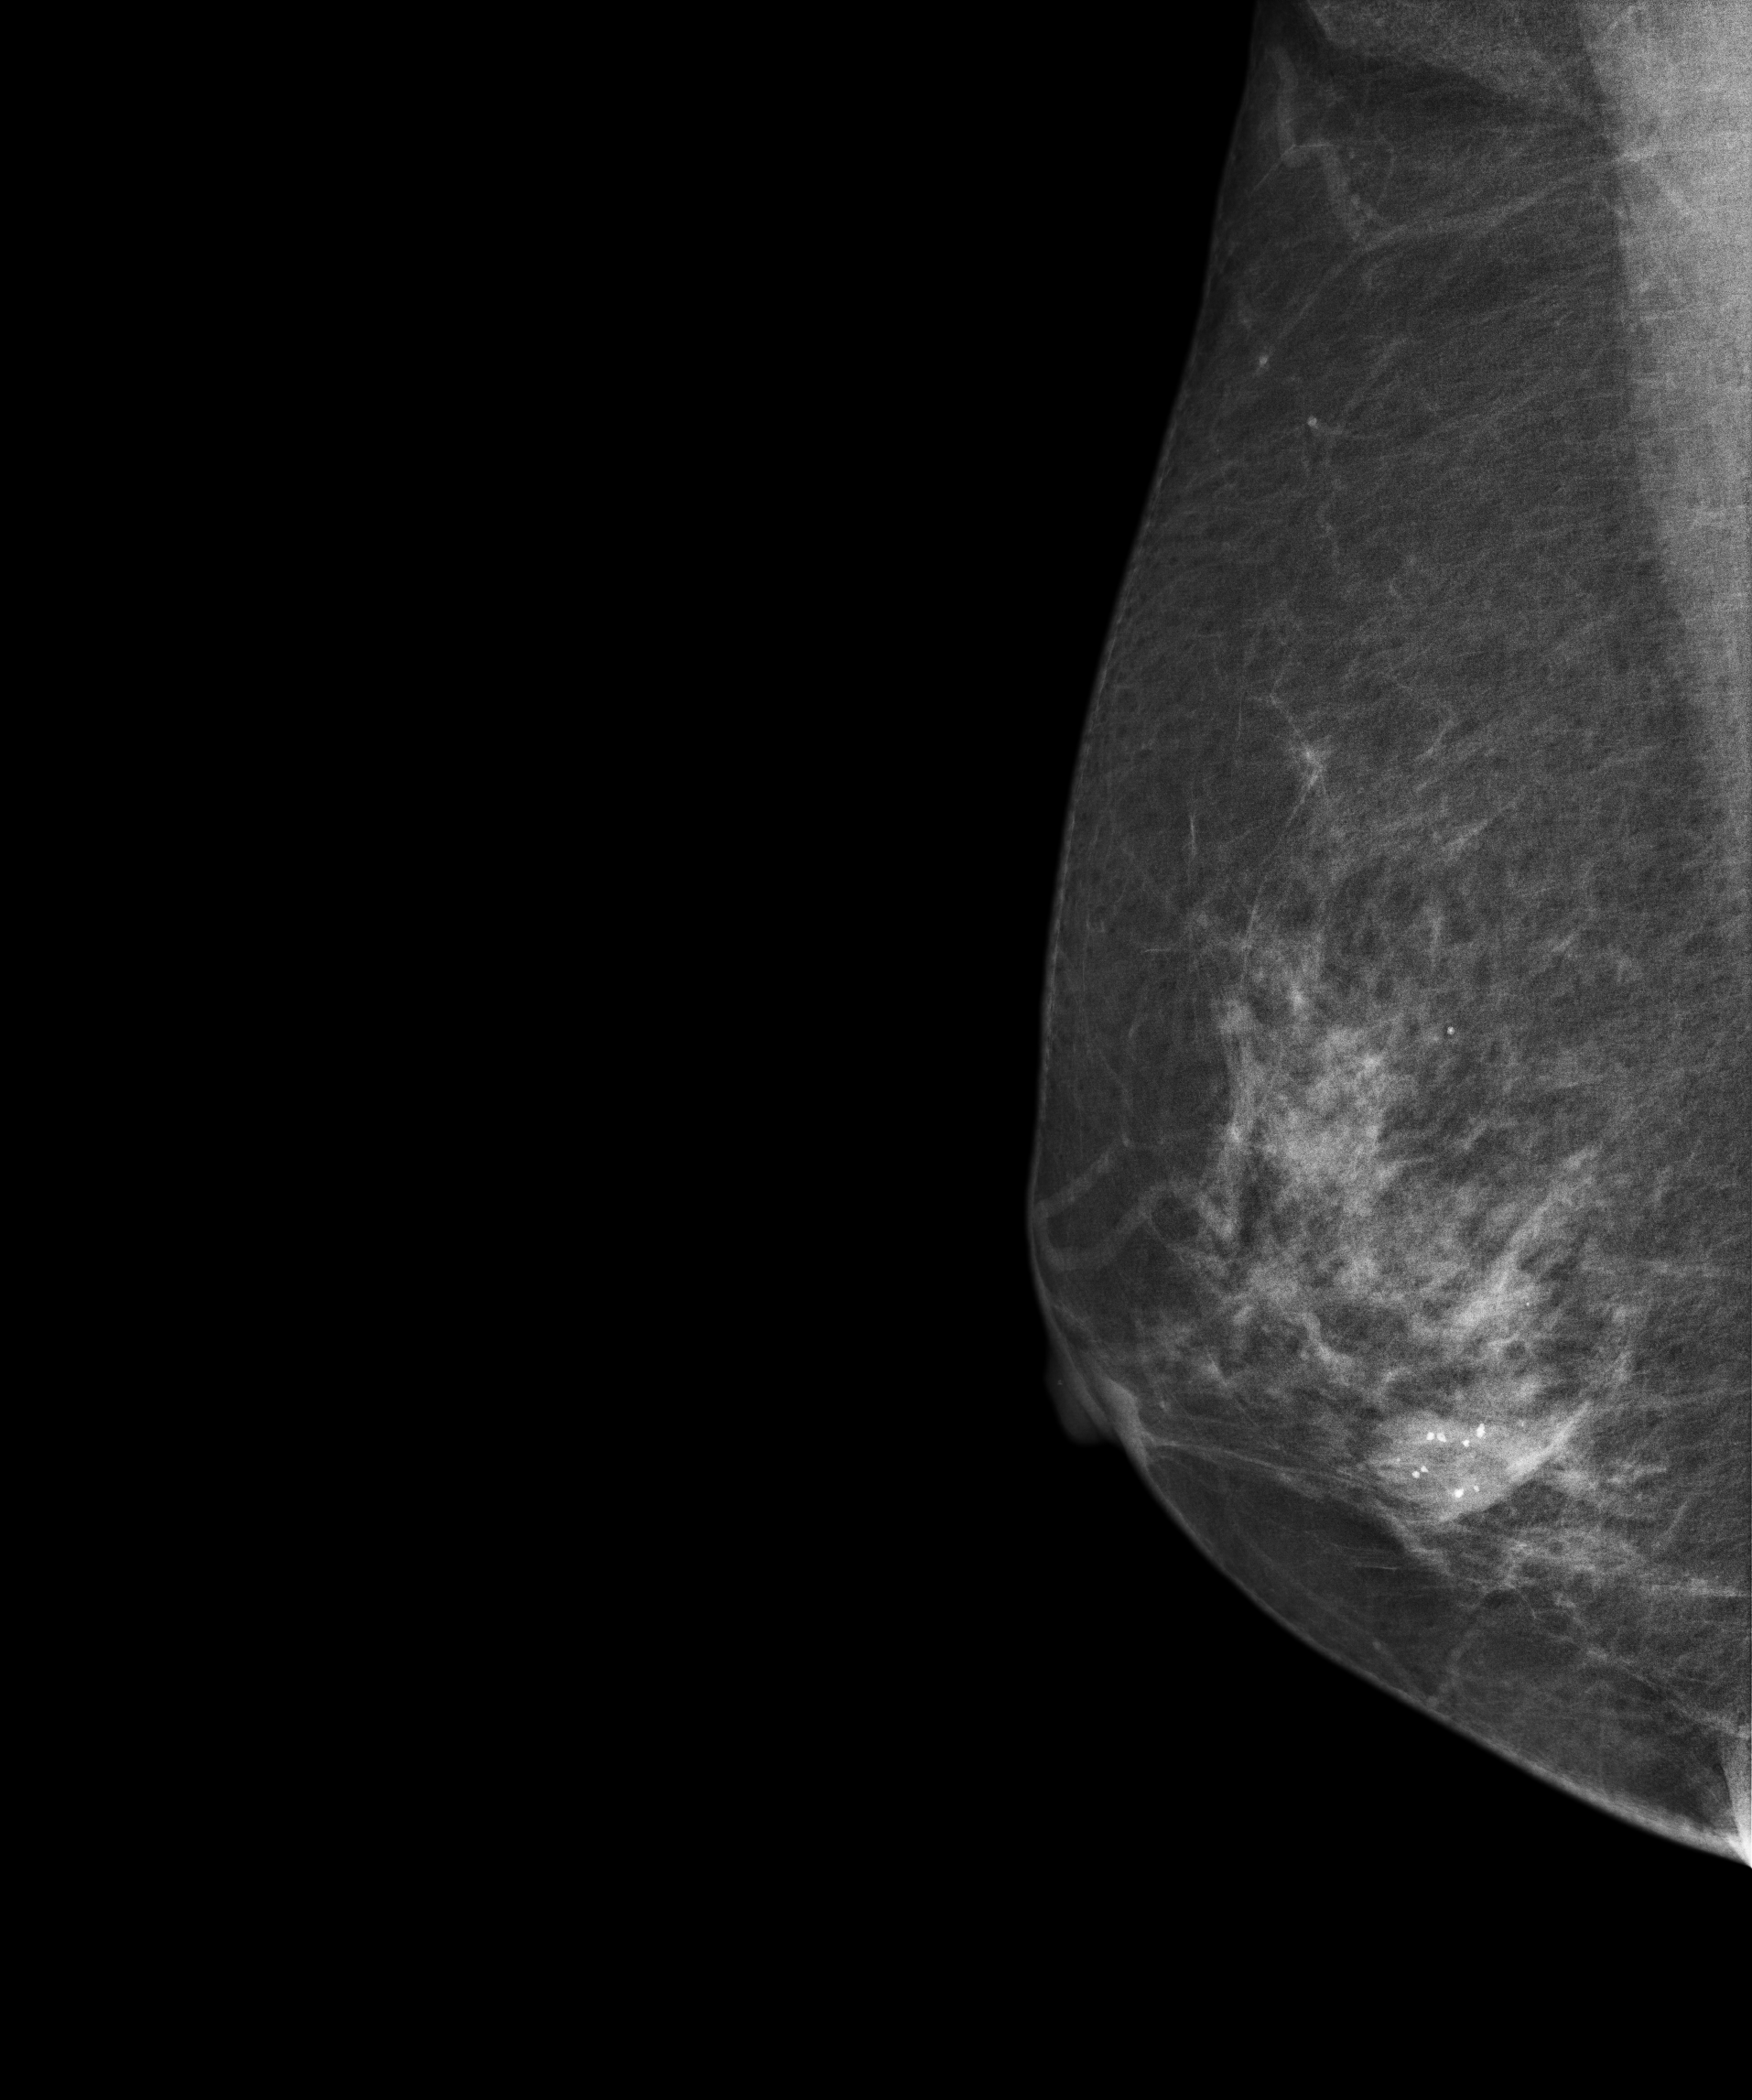
Digital mammography. Right breast, MLO projection. Patient age 67.
This breast has a mass and calcifications, biopsy-proven benign.